Mammogram — right CC. 43 y/o patient.
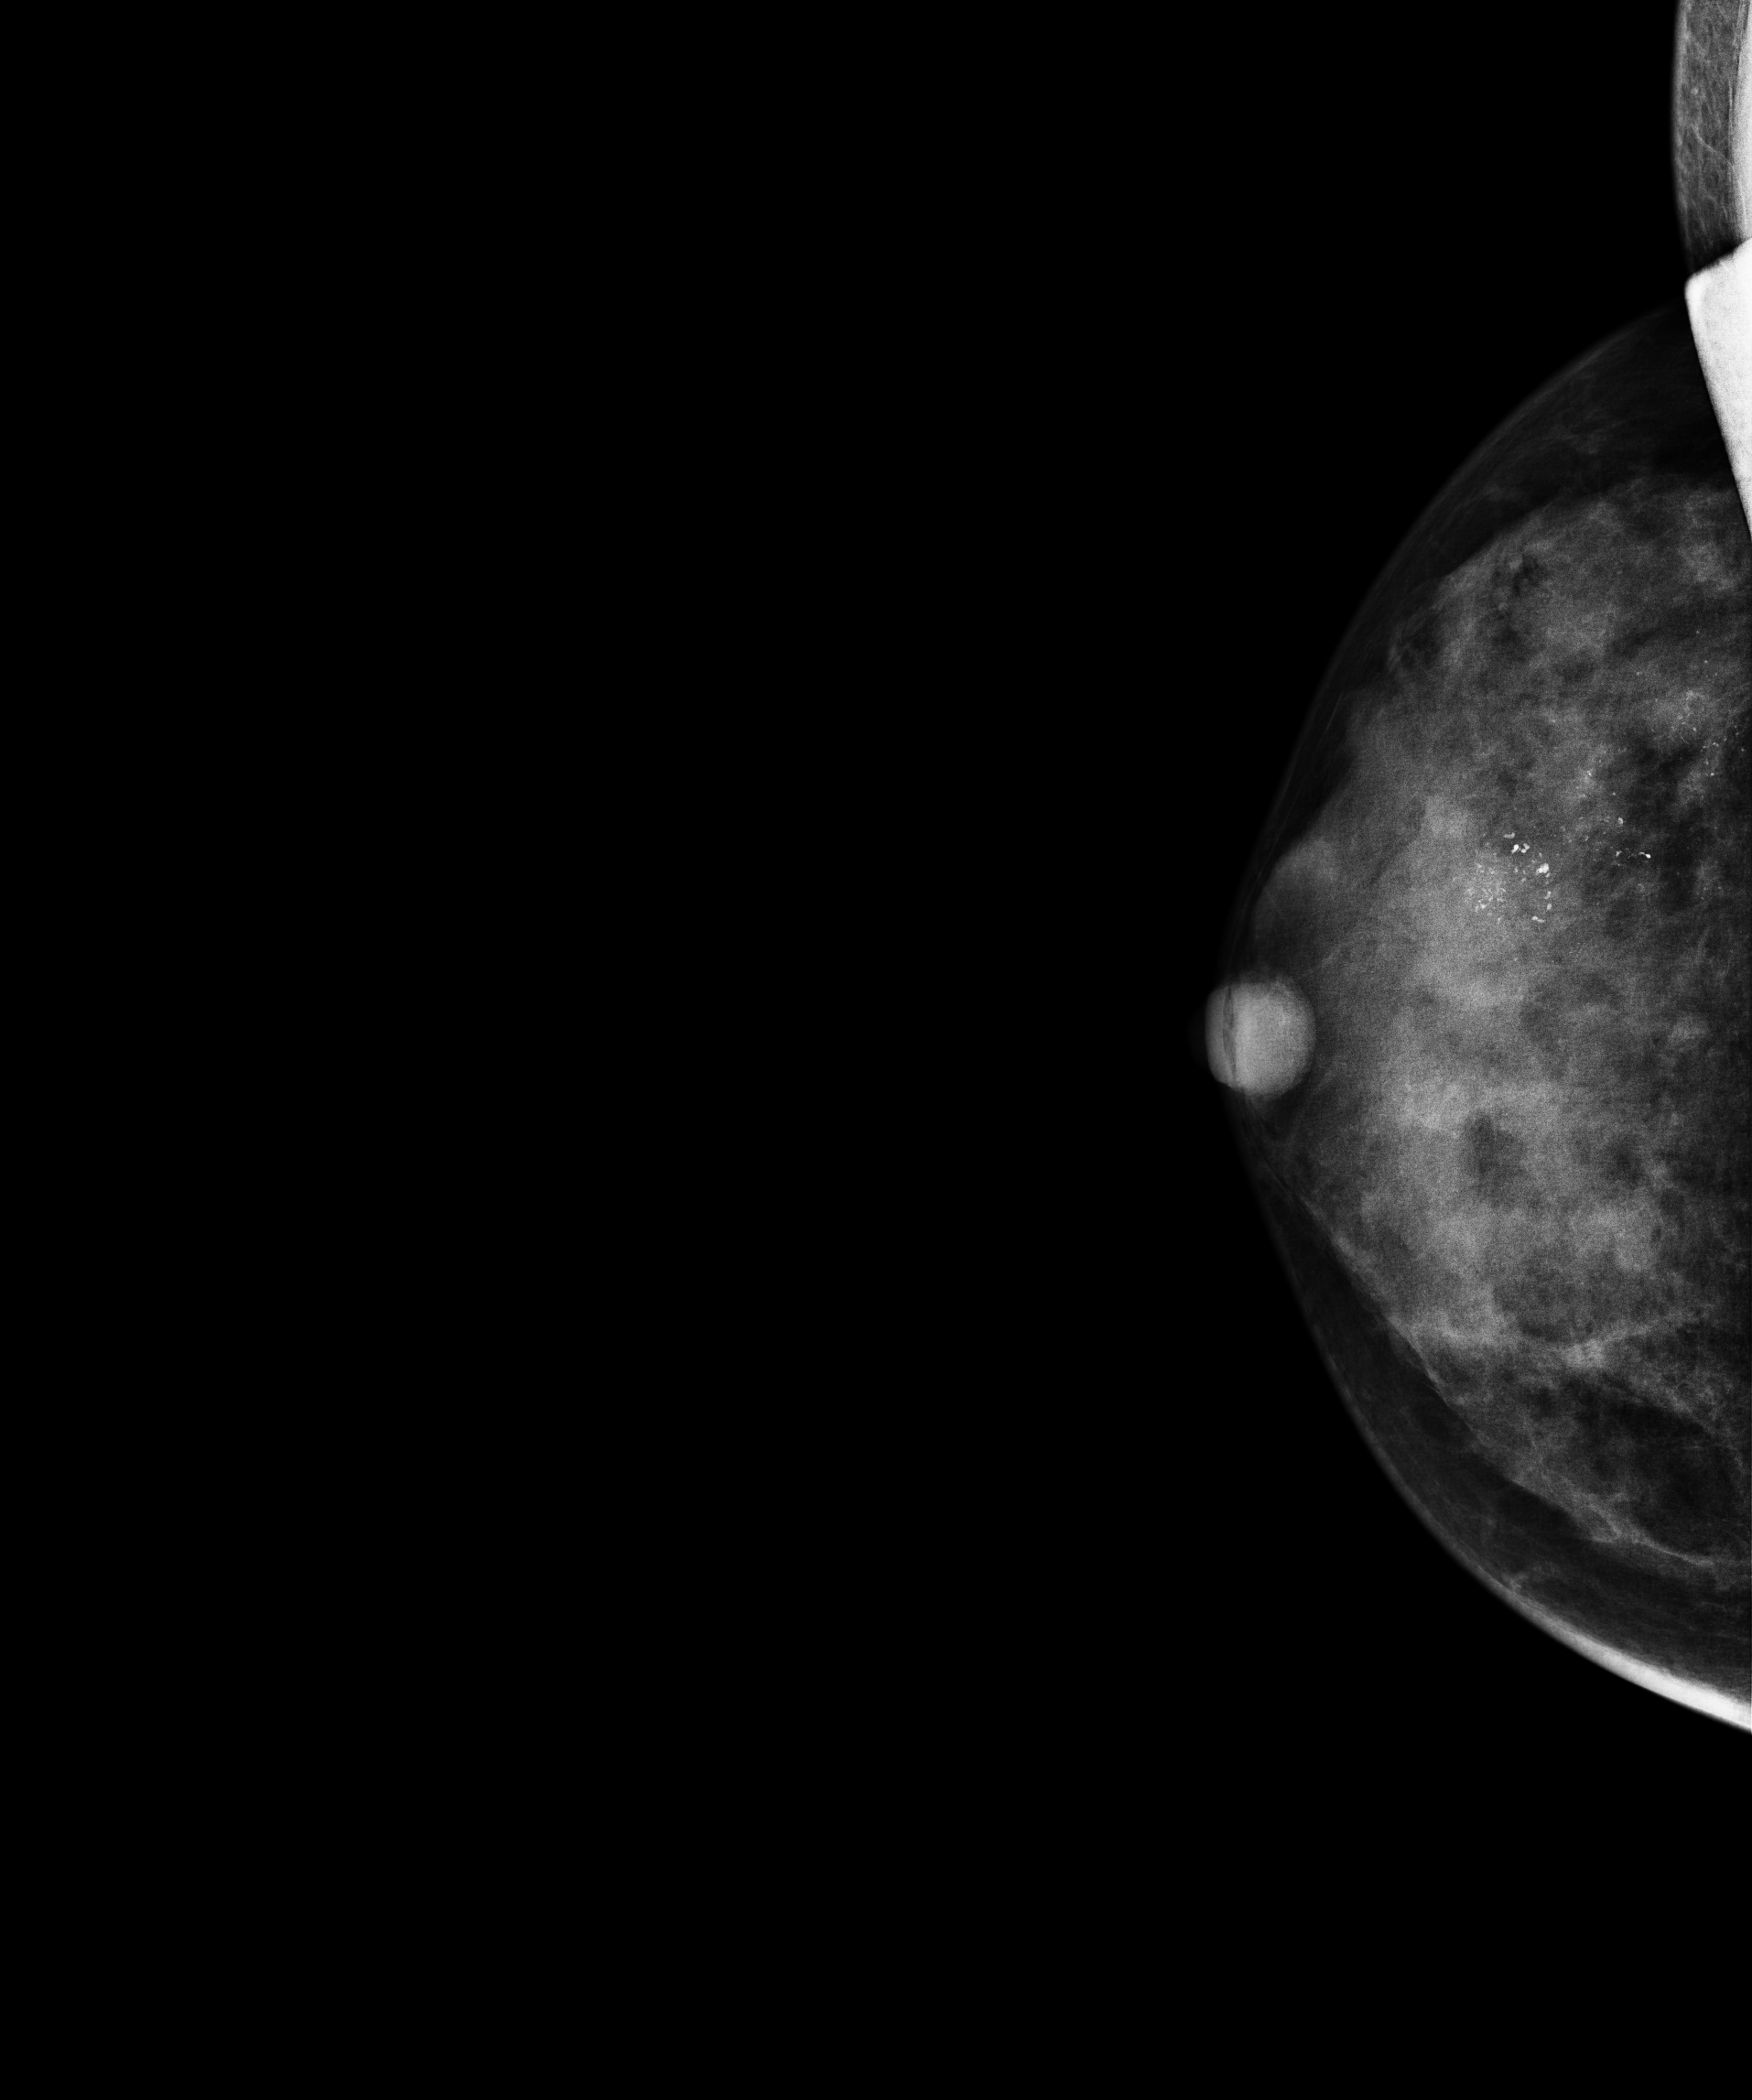
This breast has calcifications, histologically confirmed malignant. Molecular subtype: HER2-enriched.